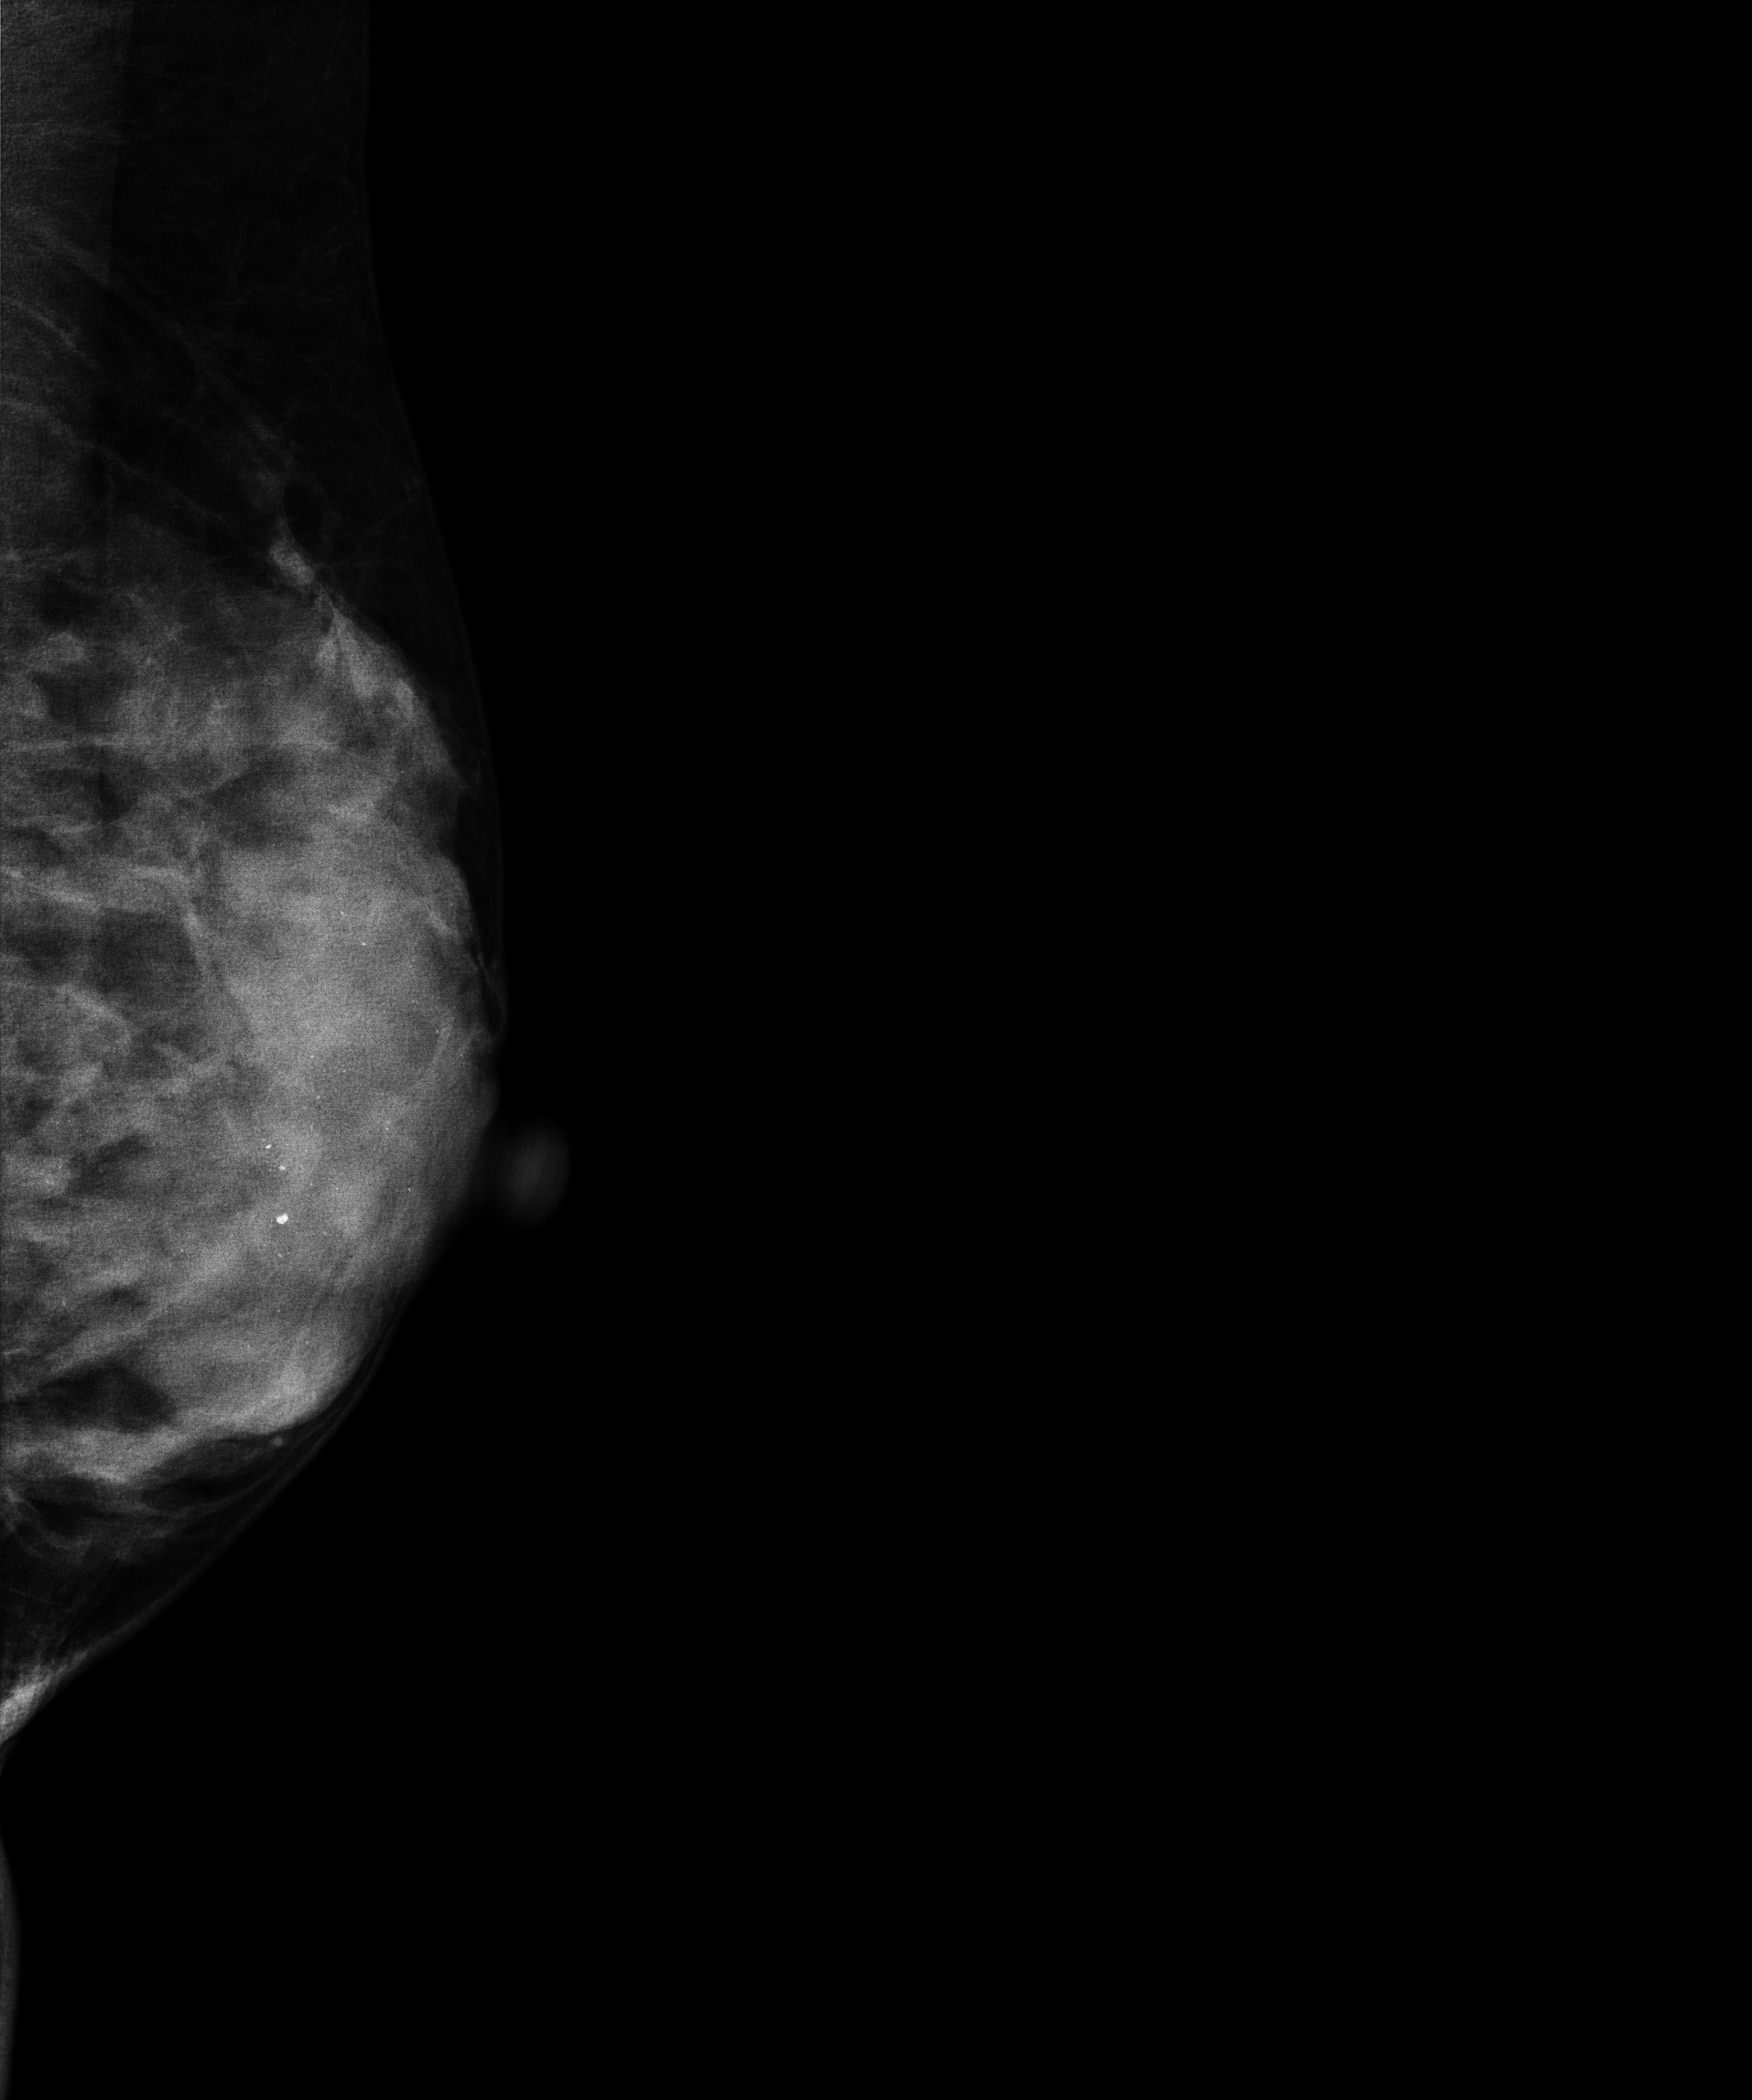
Left-breast mammogram, MLO. Patient age 41.
This breast has a mass and calcifications, histologically confirmed benign.